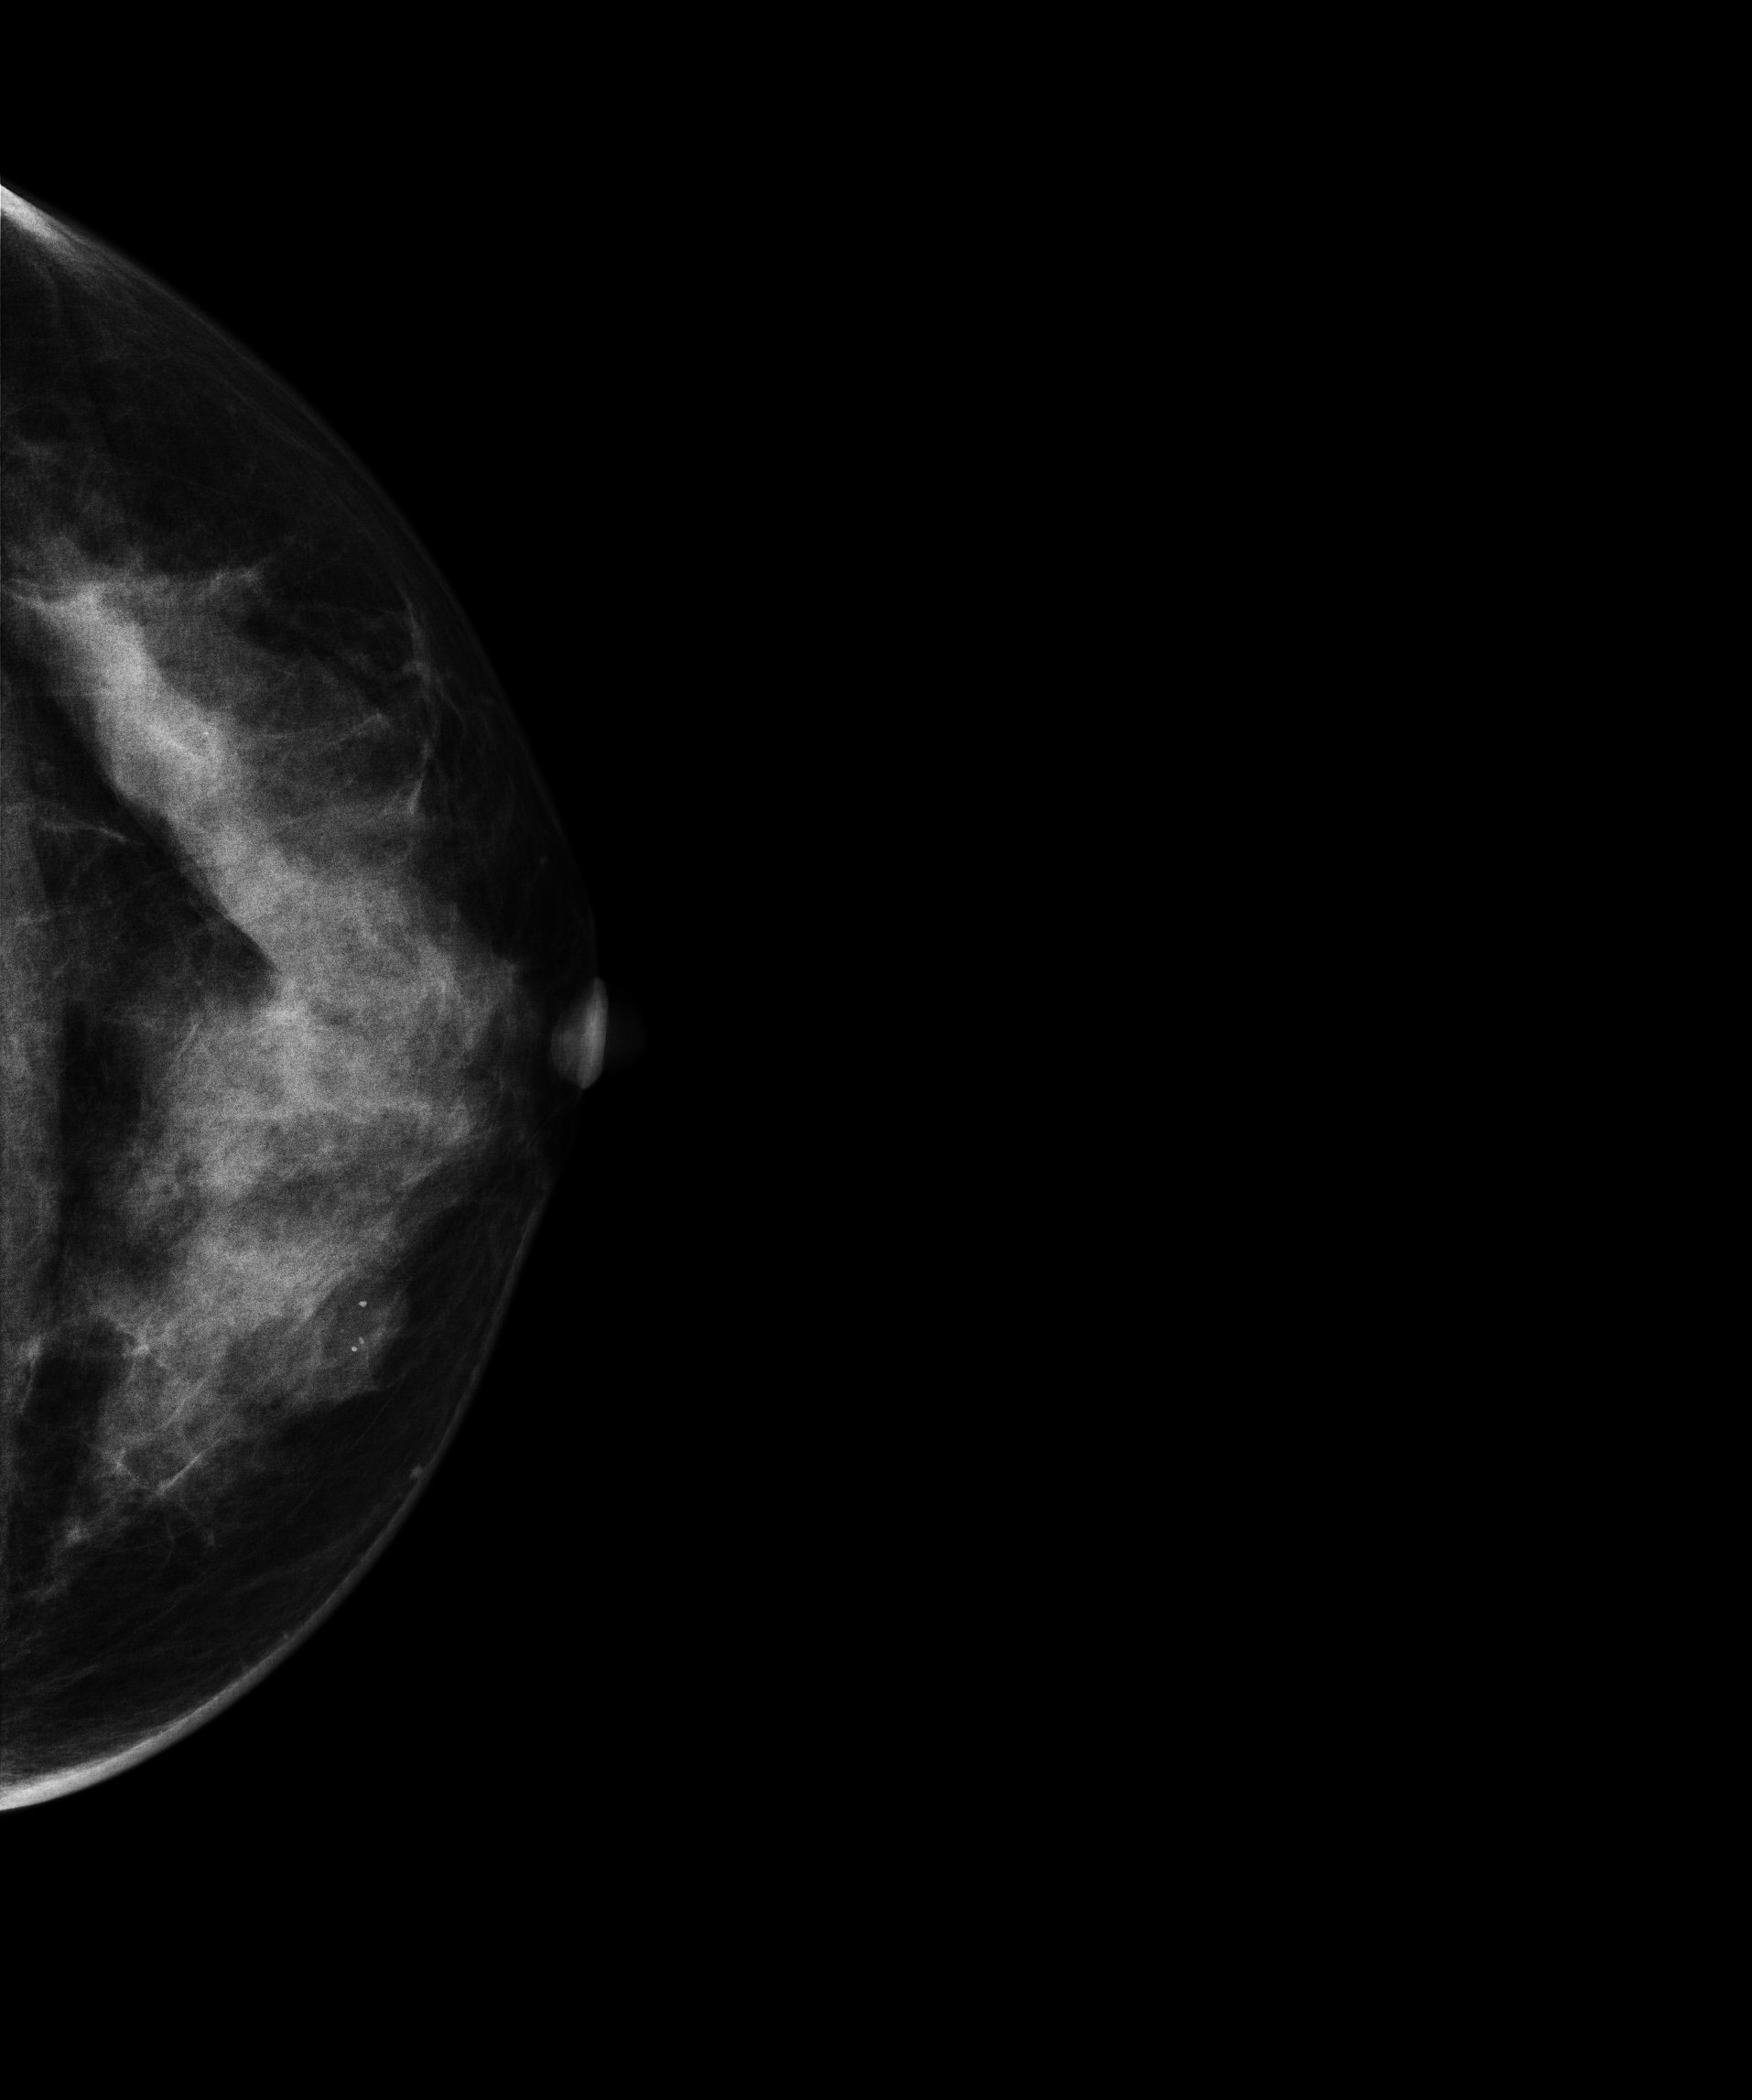
CC mammogram of the left breast. 41-year-old patient.
This breast has calcifications, histologically confirmed benign.